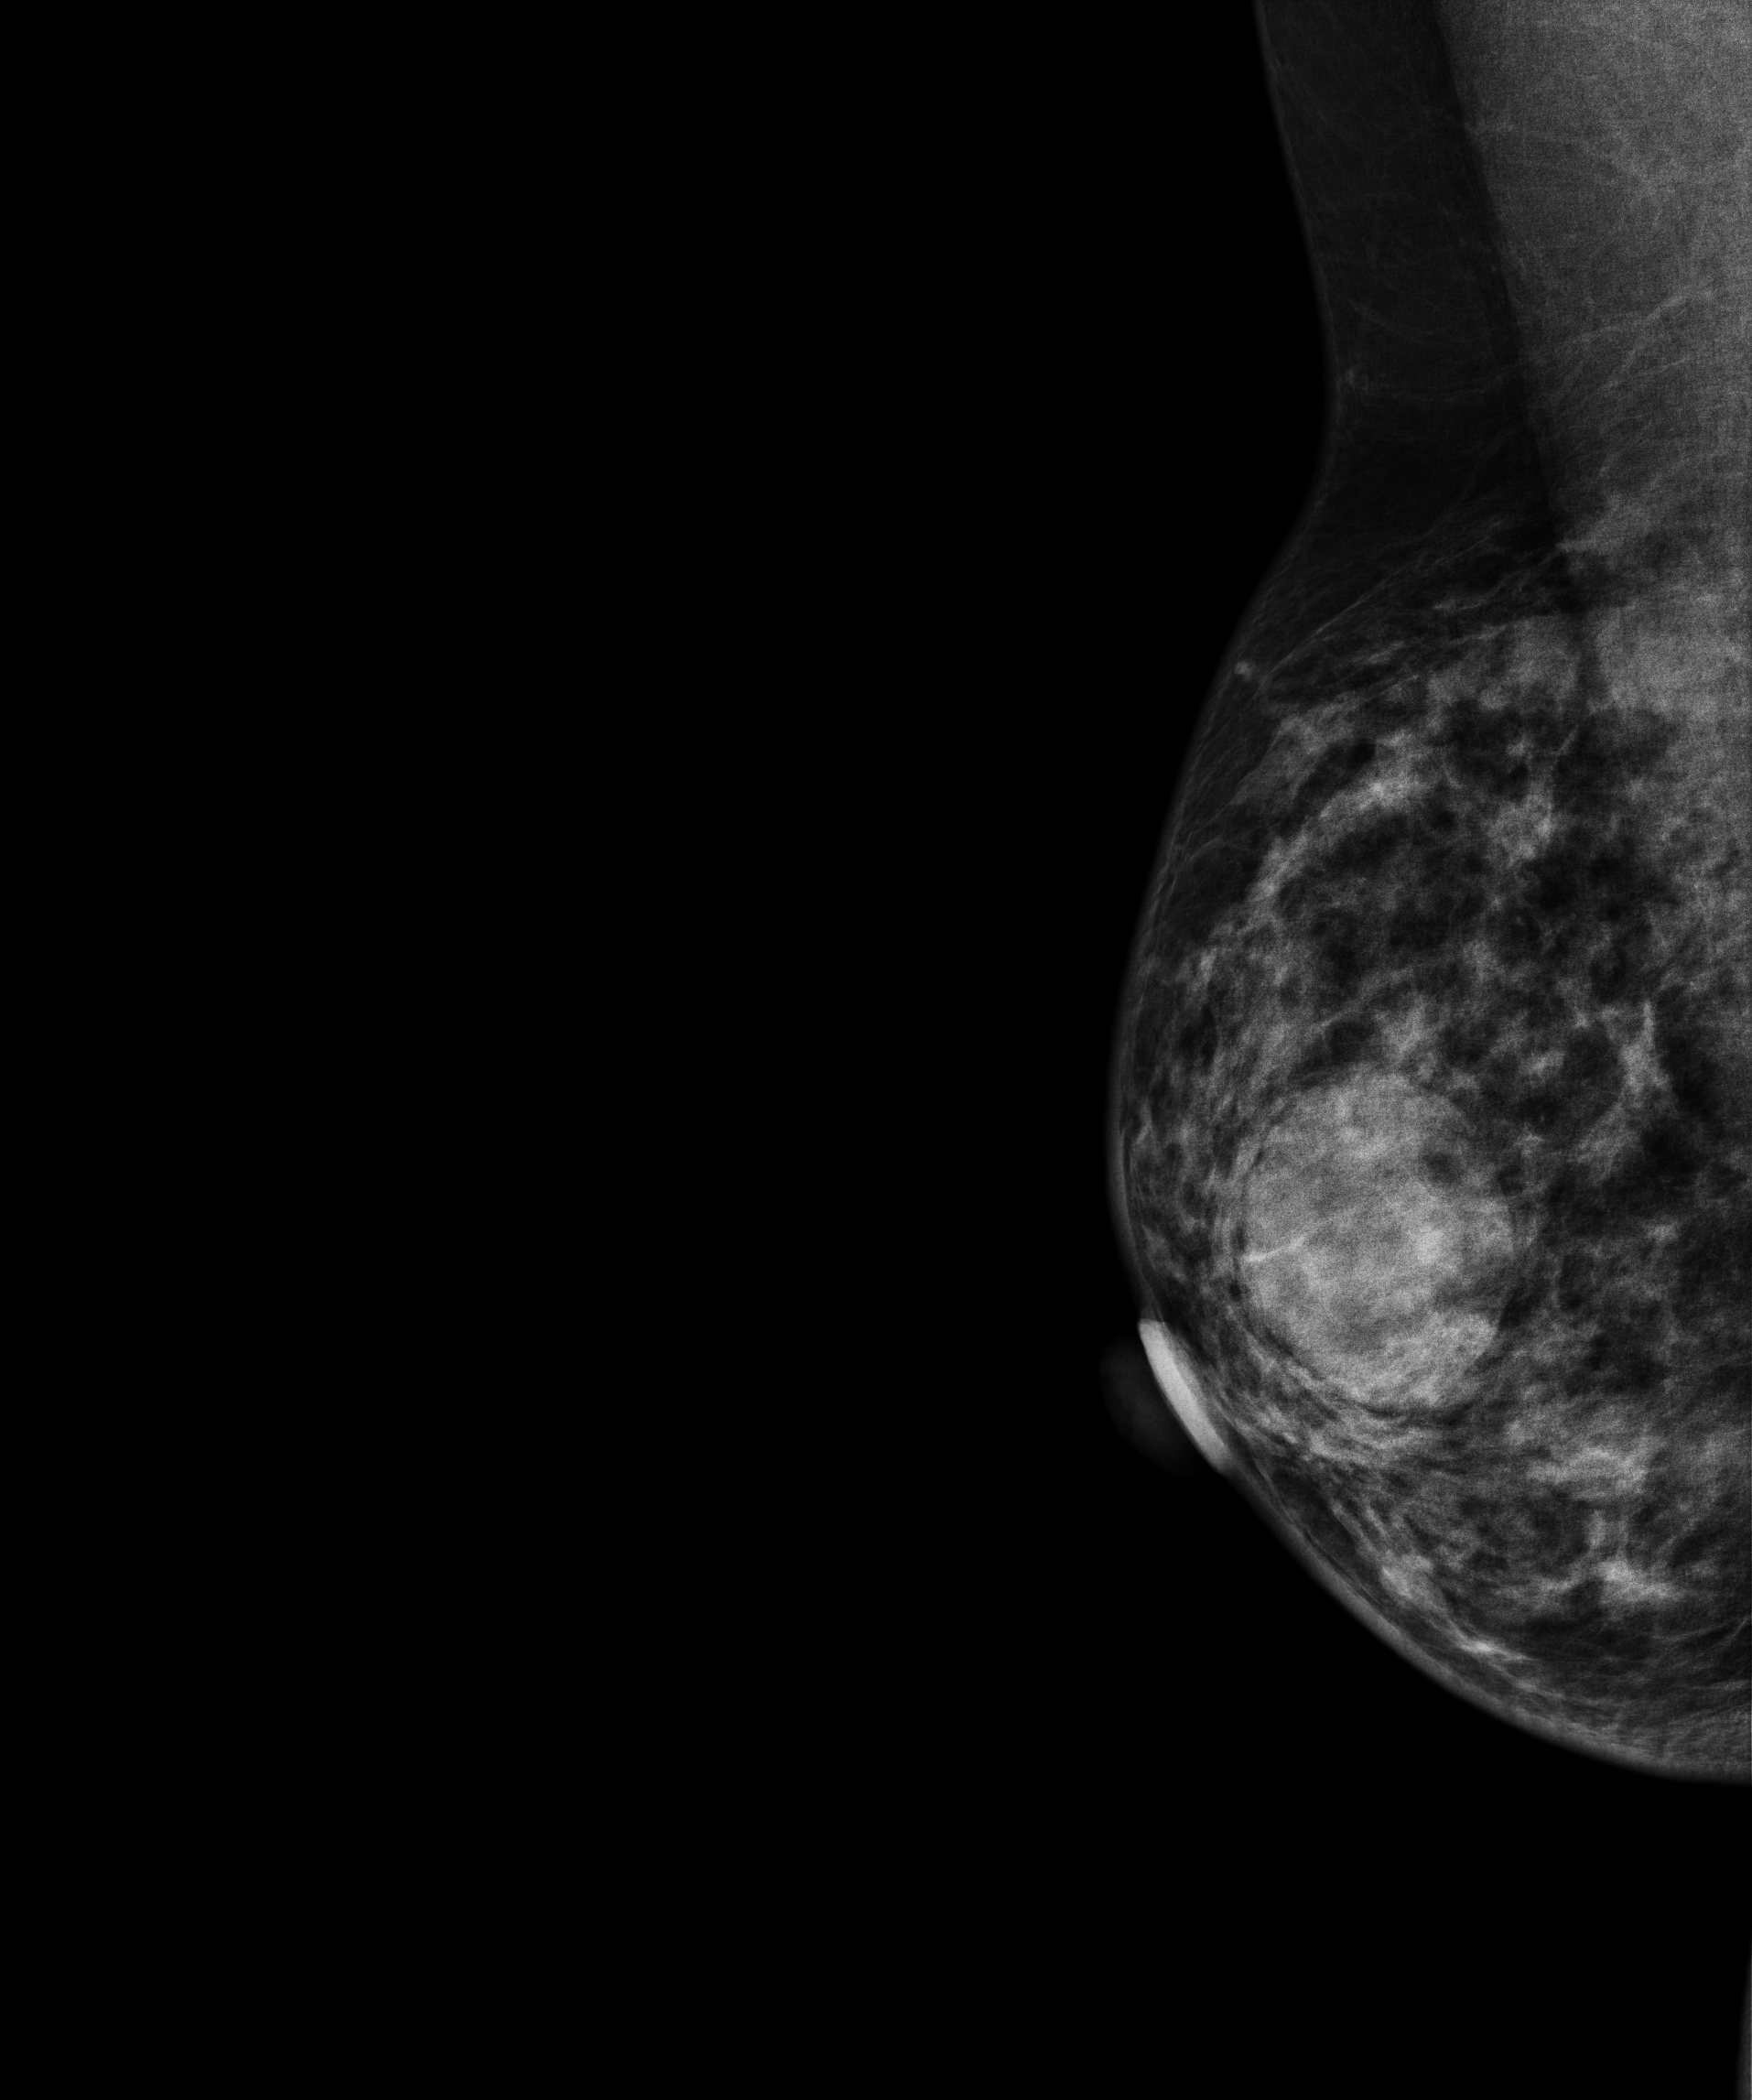
Right-breast mammogram, medio-lateral oblique. Patient age 45.
This breast has a mass, biopsy-proven benign.